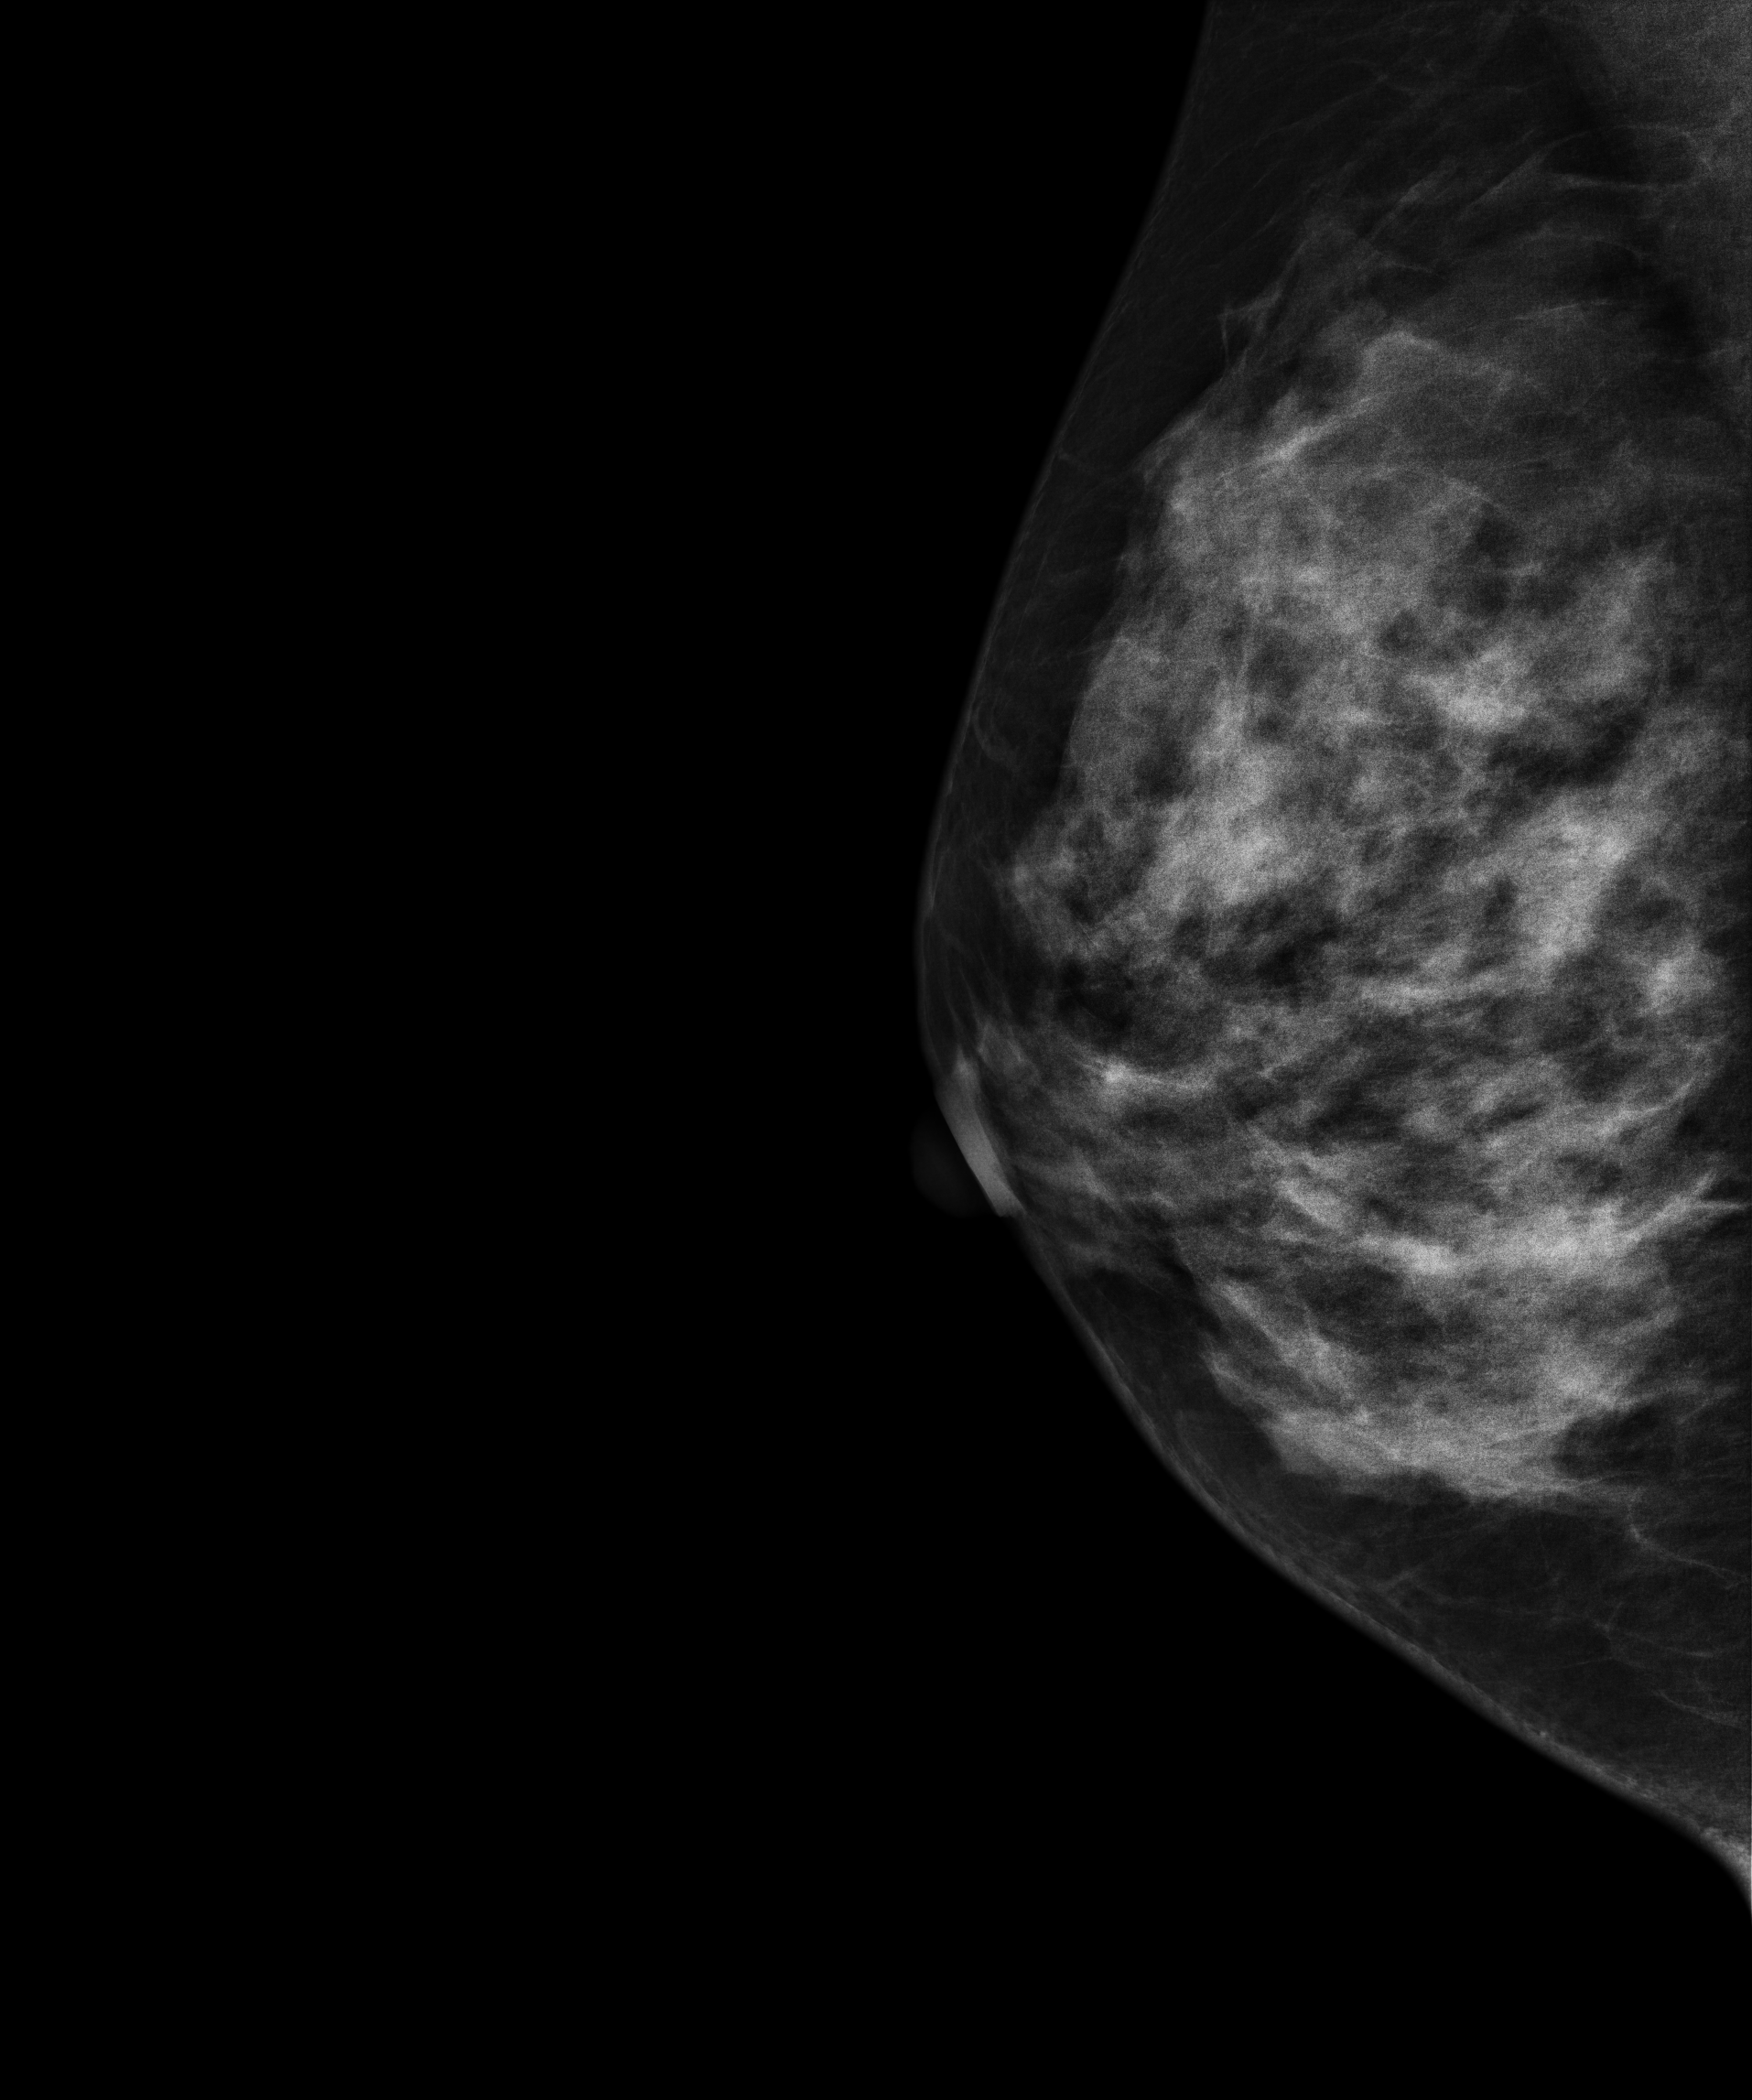
Mammogram — right medio-lateral oblique. 40 y/o patient.
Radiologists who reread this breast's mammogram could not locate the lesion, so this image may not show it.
This breast has a mass, biopsy-proven benign.